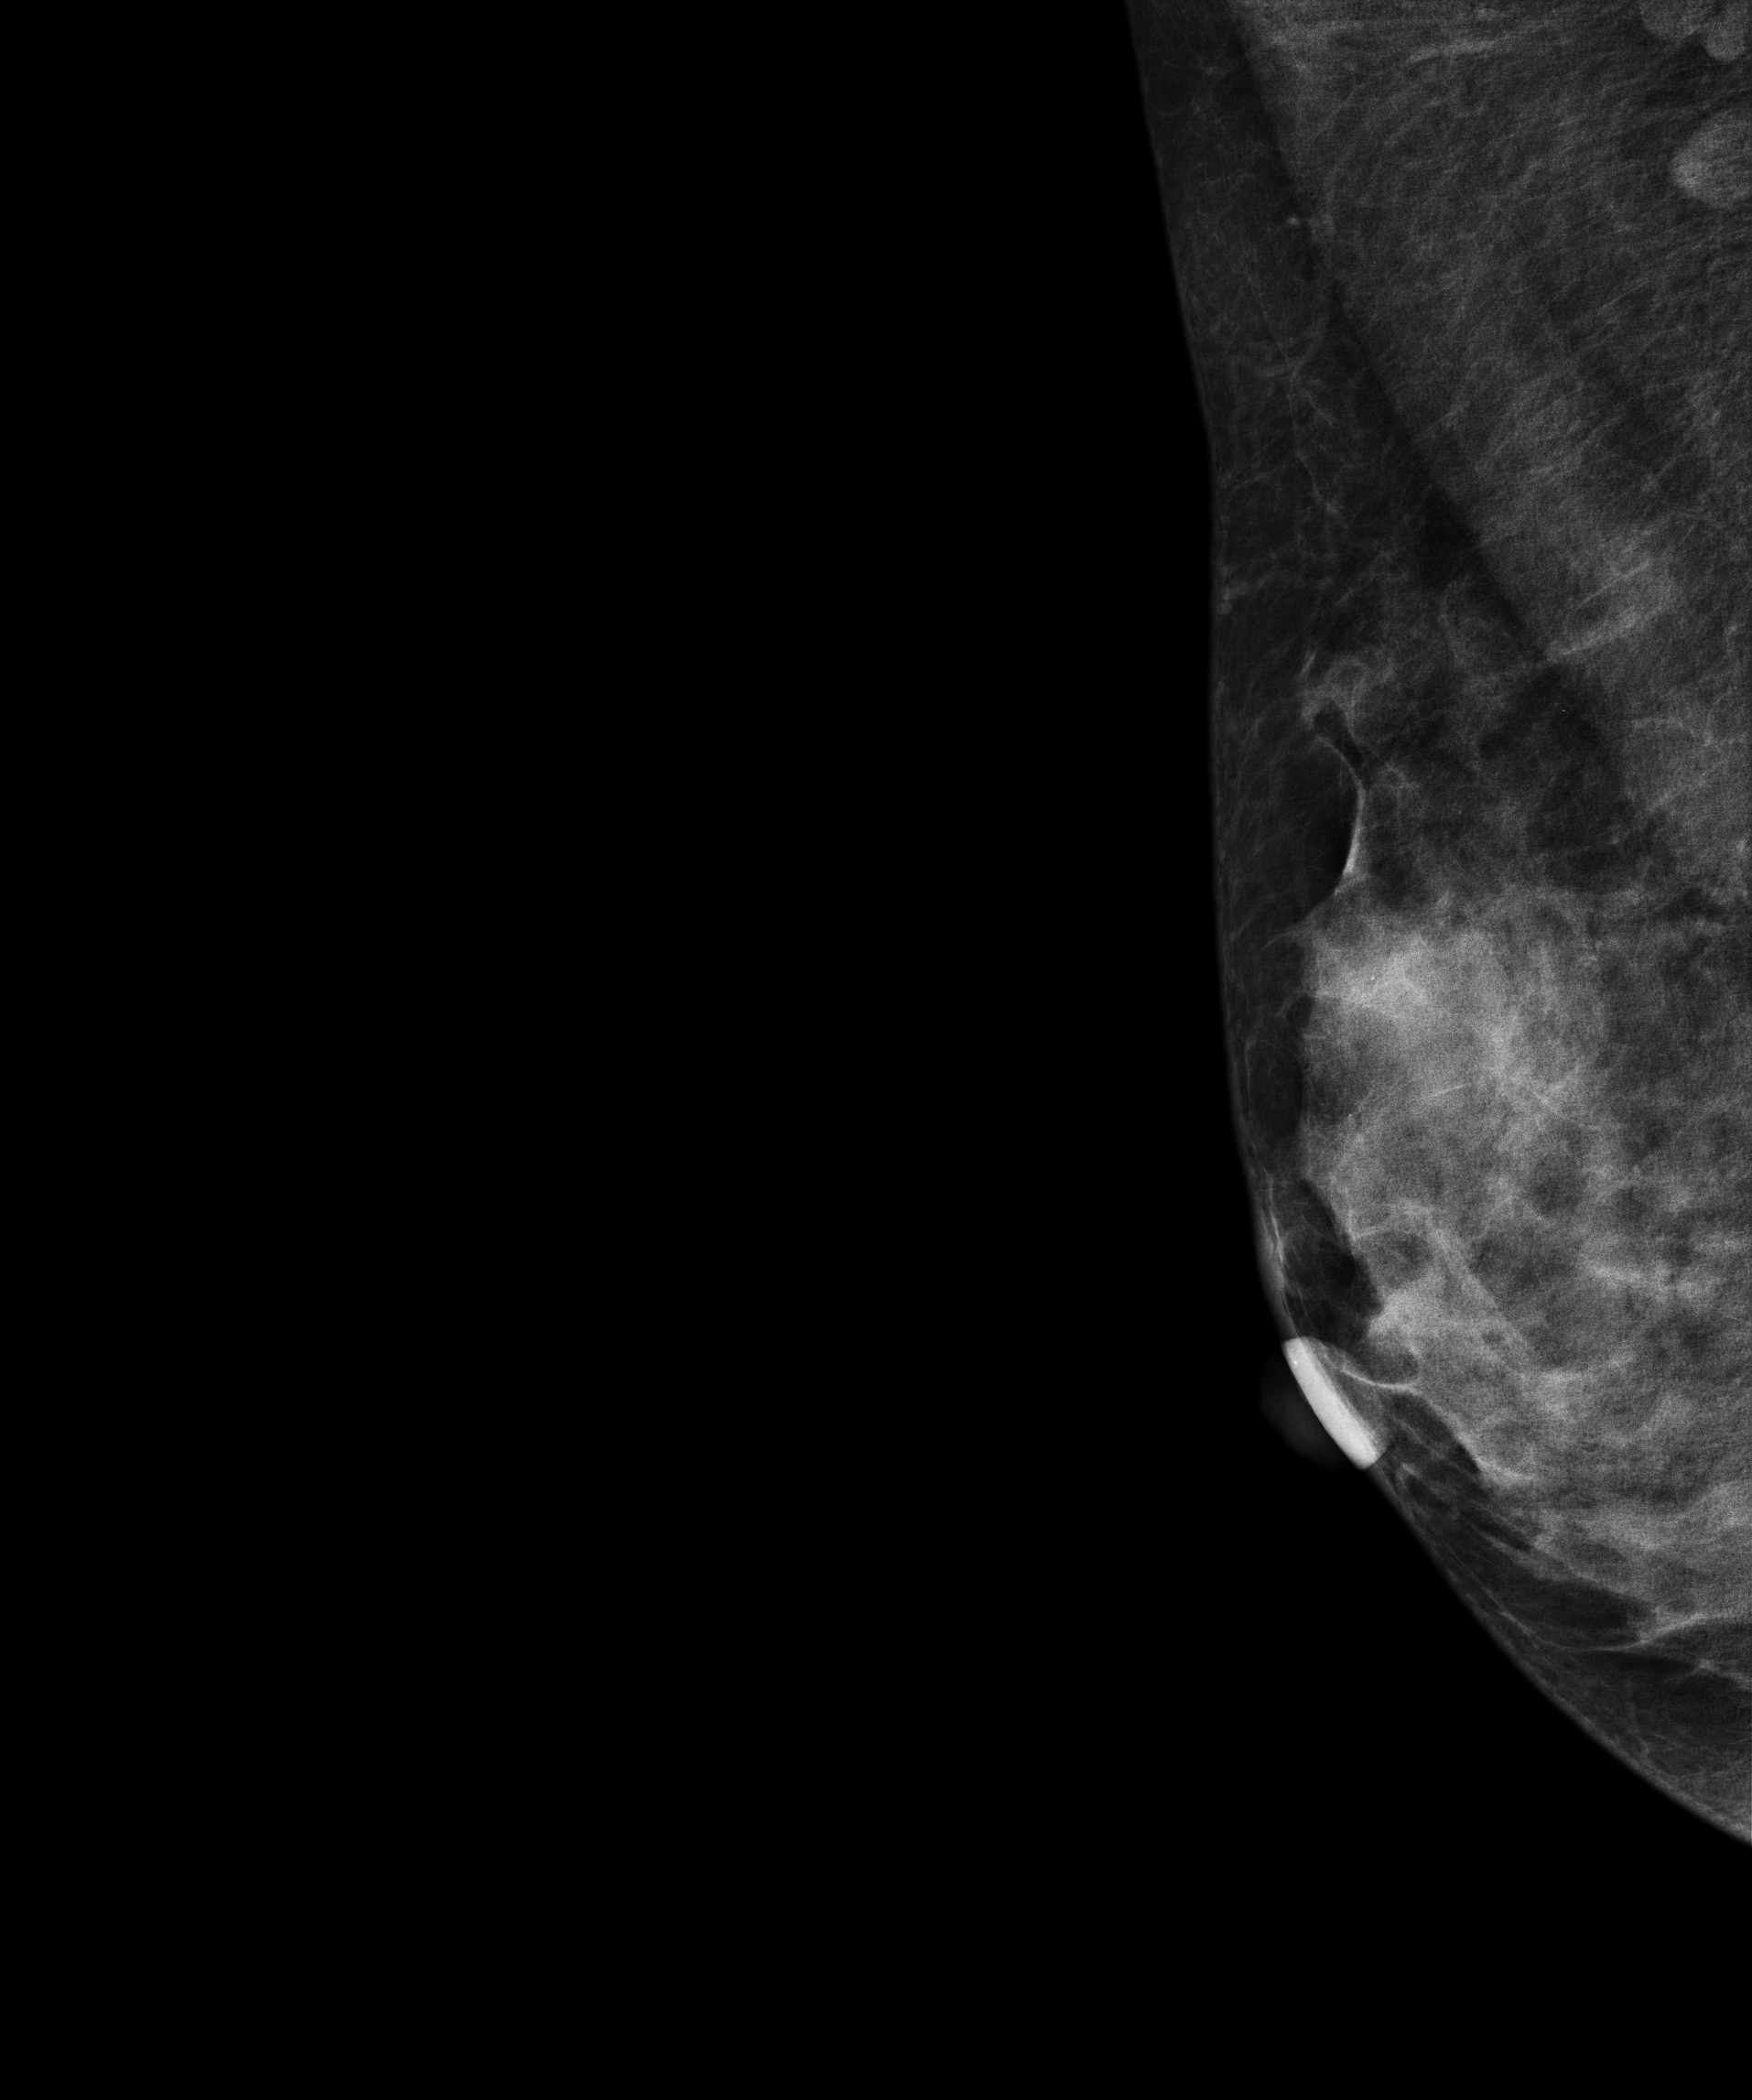
Mammogram — right MLO. Patient age 42.
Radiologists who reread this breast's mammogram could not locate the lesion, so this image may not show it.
This breast has a mass, biopsy-proven benign.